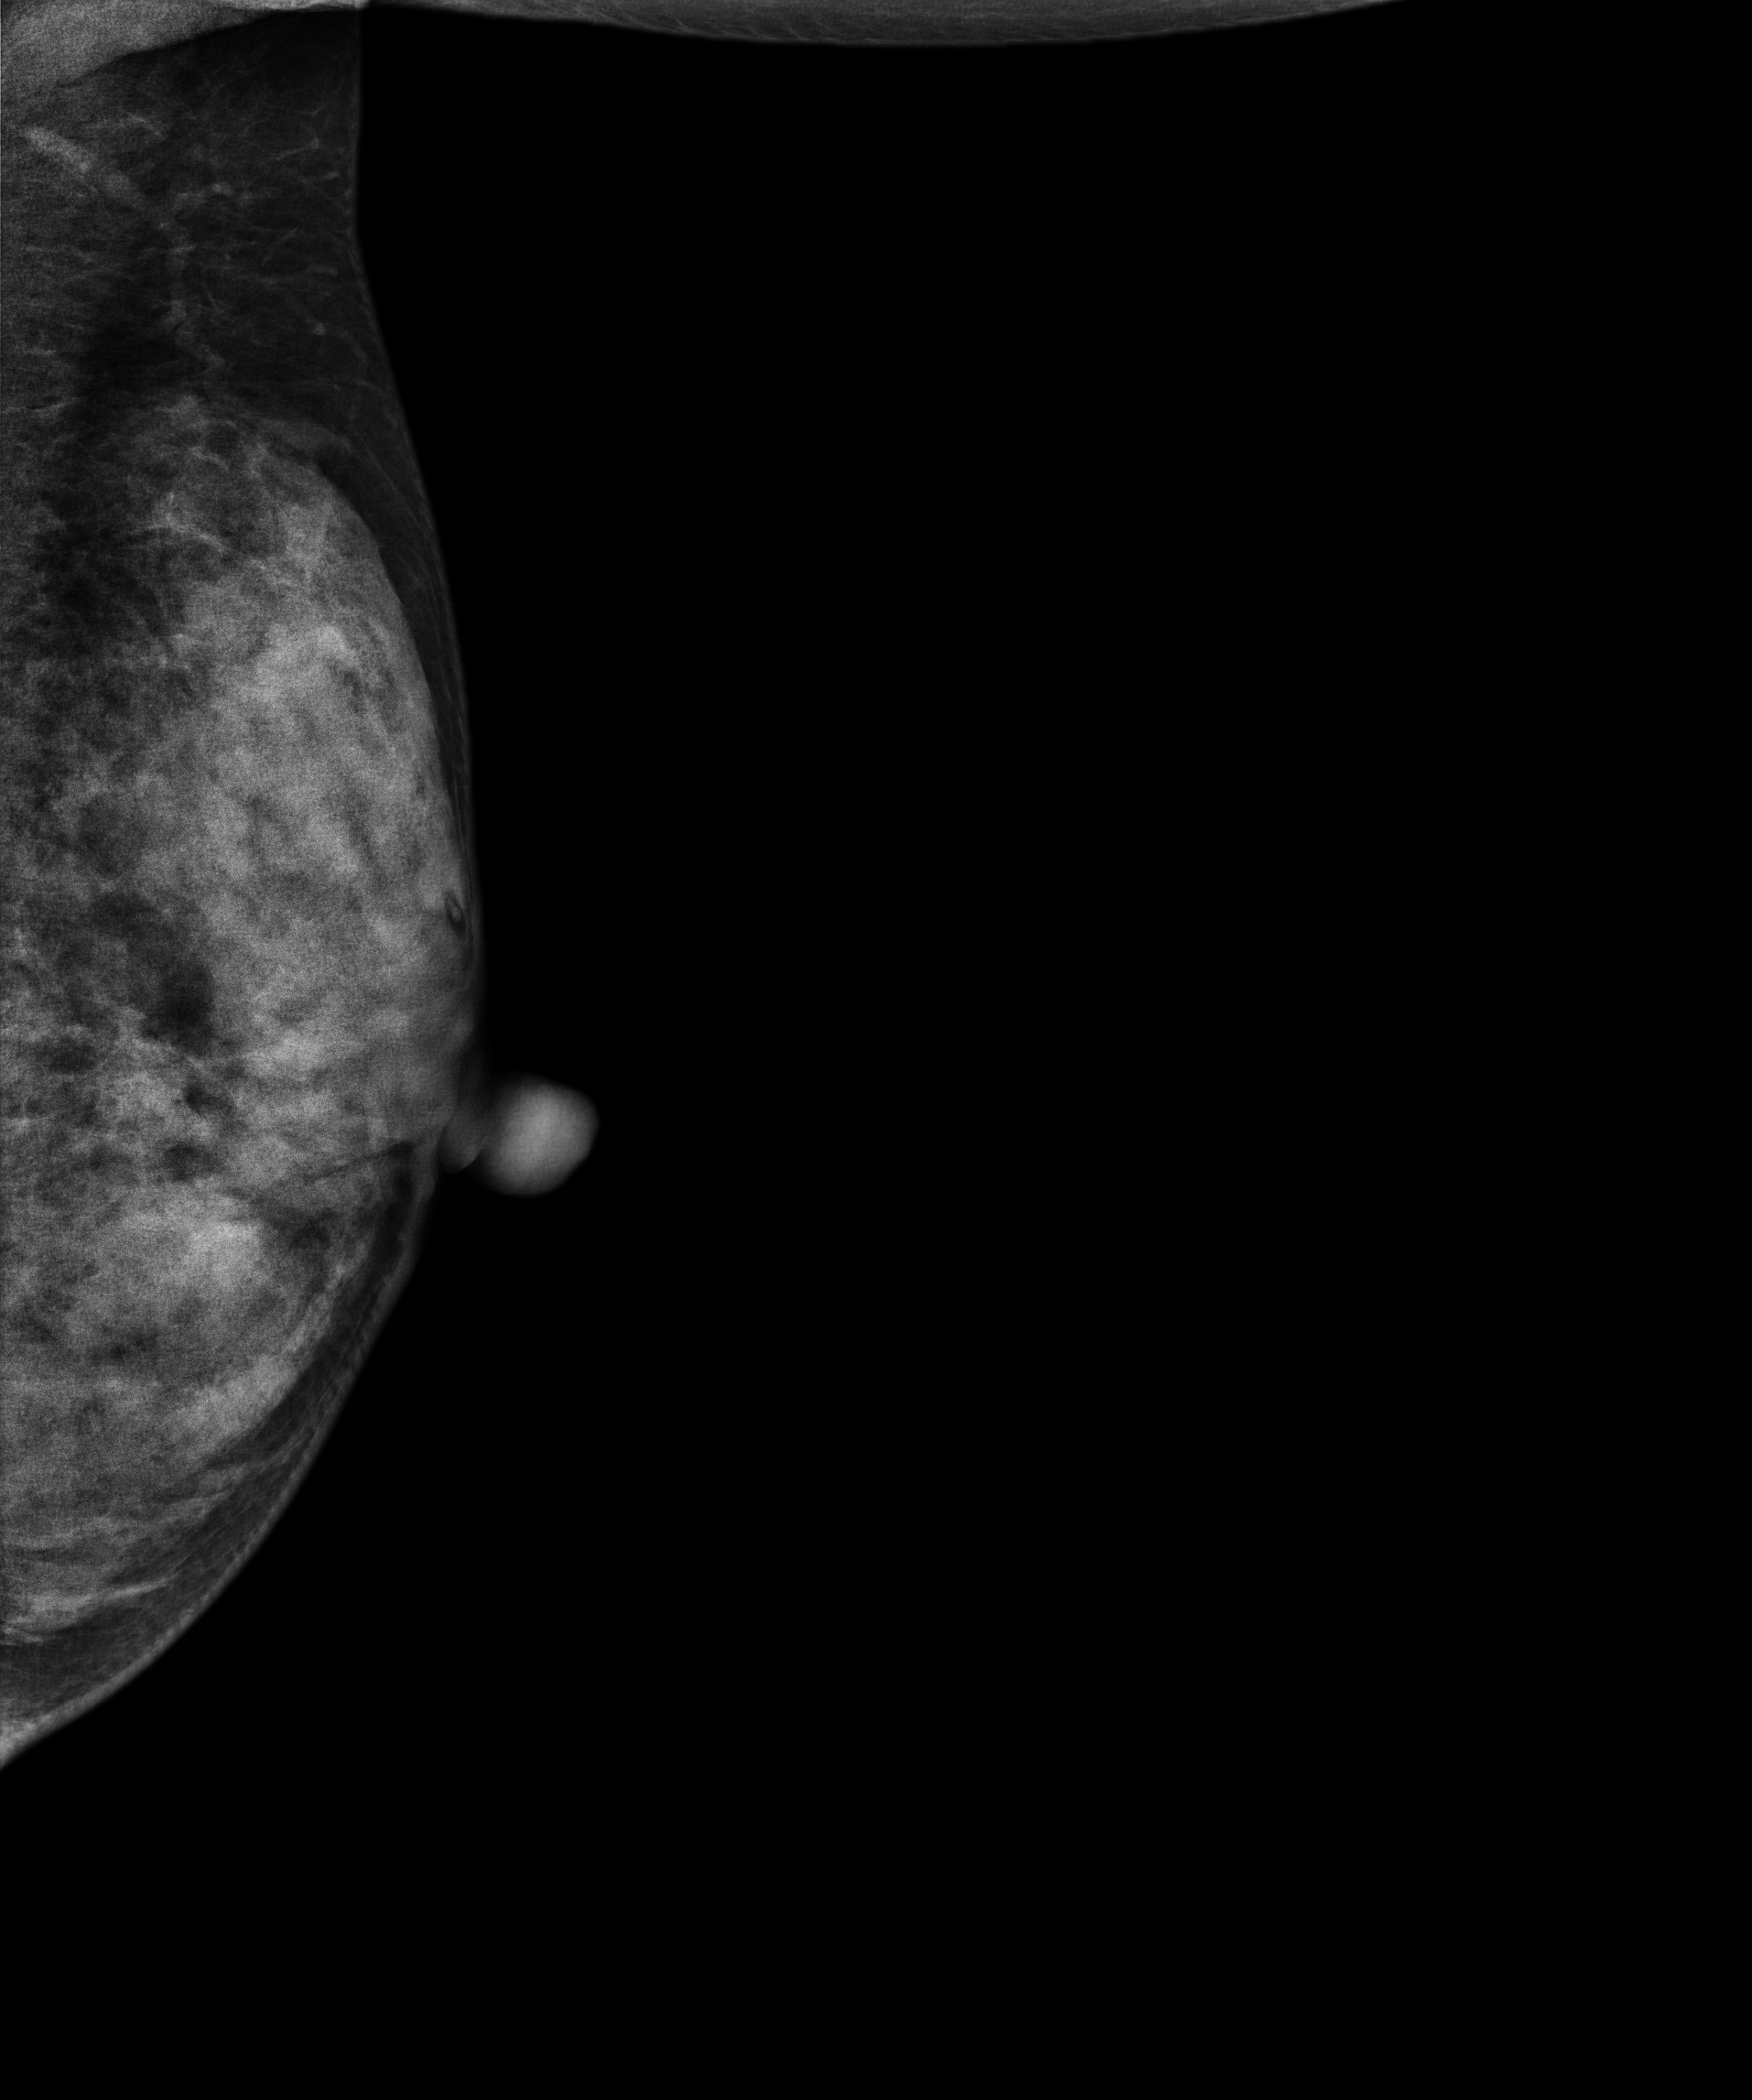
Digital mammography. Left breast, medio-lateral oblique projection. 39-year-old patient.
This breast has a mass, biopsy-proven malignant.